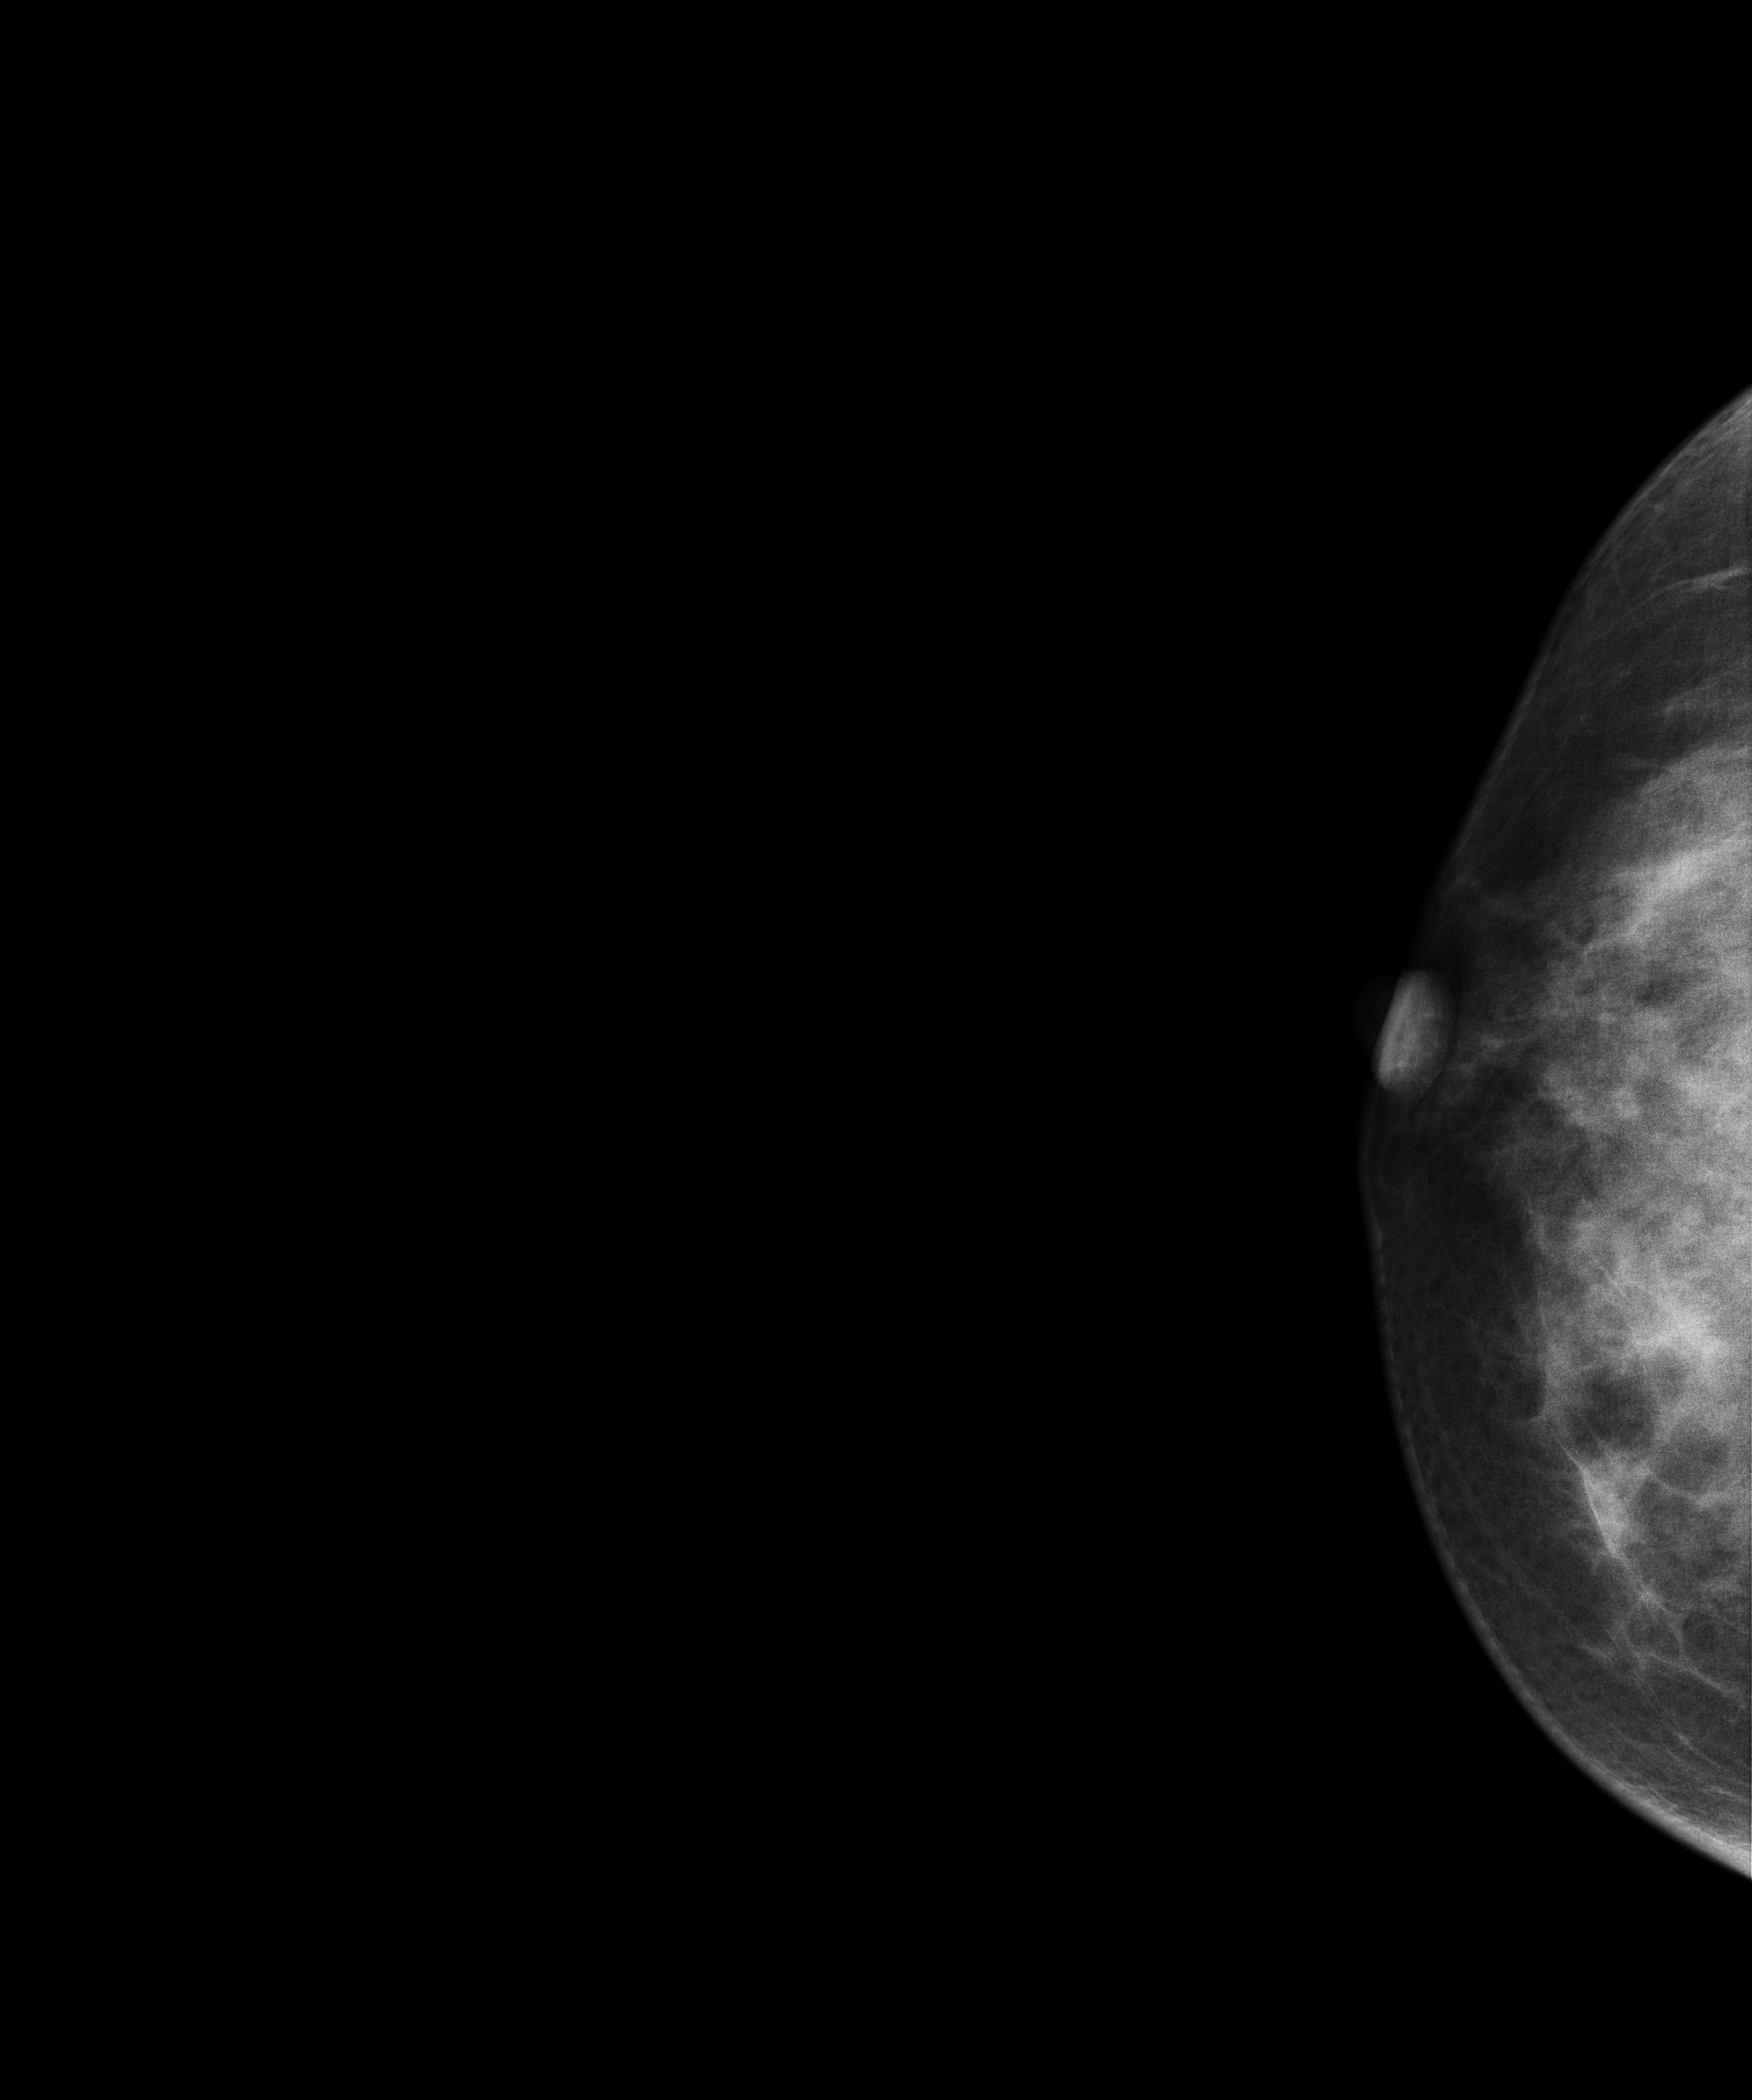
Mammogram, right breast, cranio-caudal view. 41-year-old patient.
This breast has a mass, pathology-confirmed benign.